MLO mammogram of the left breast. 62 y/o patient.
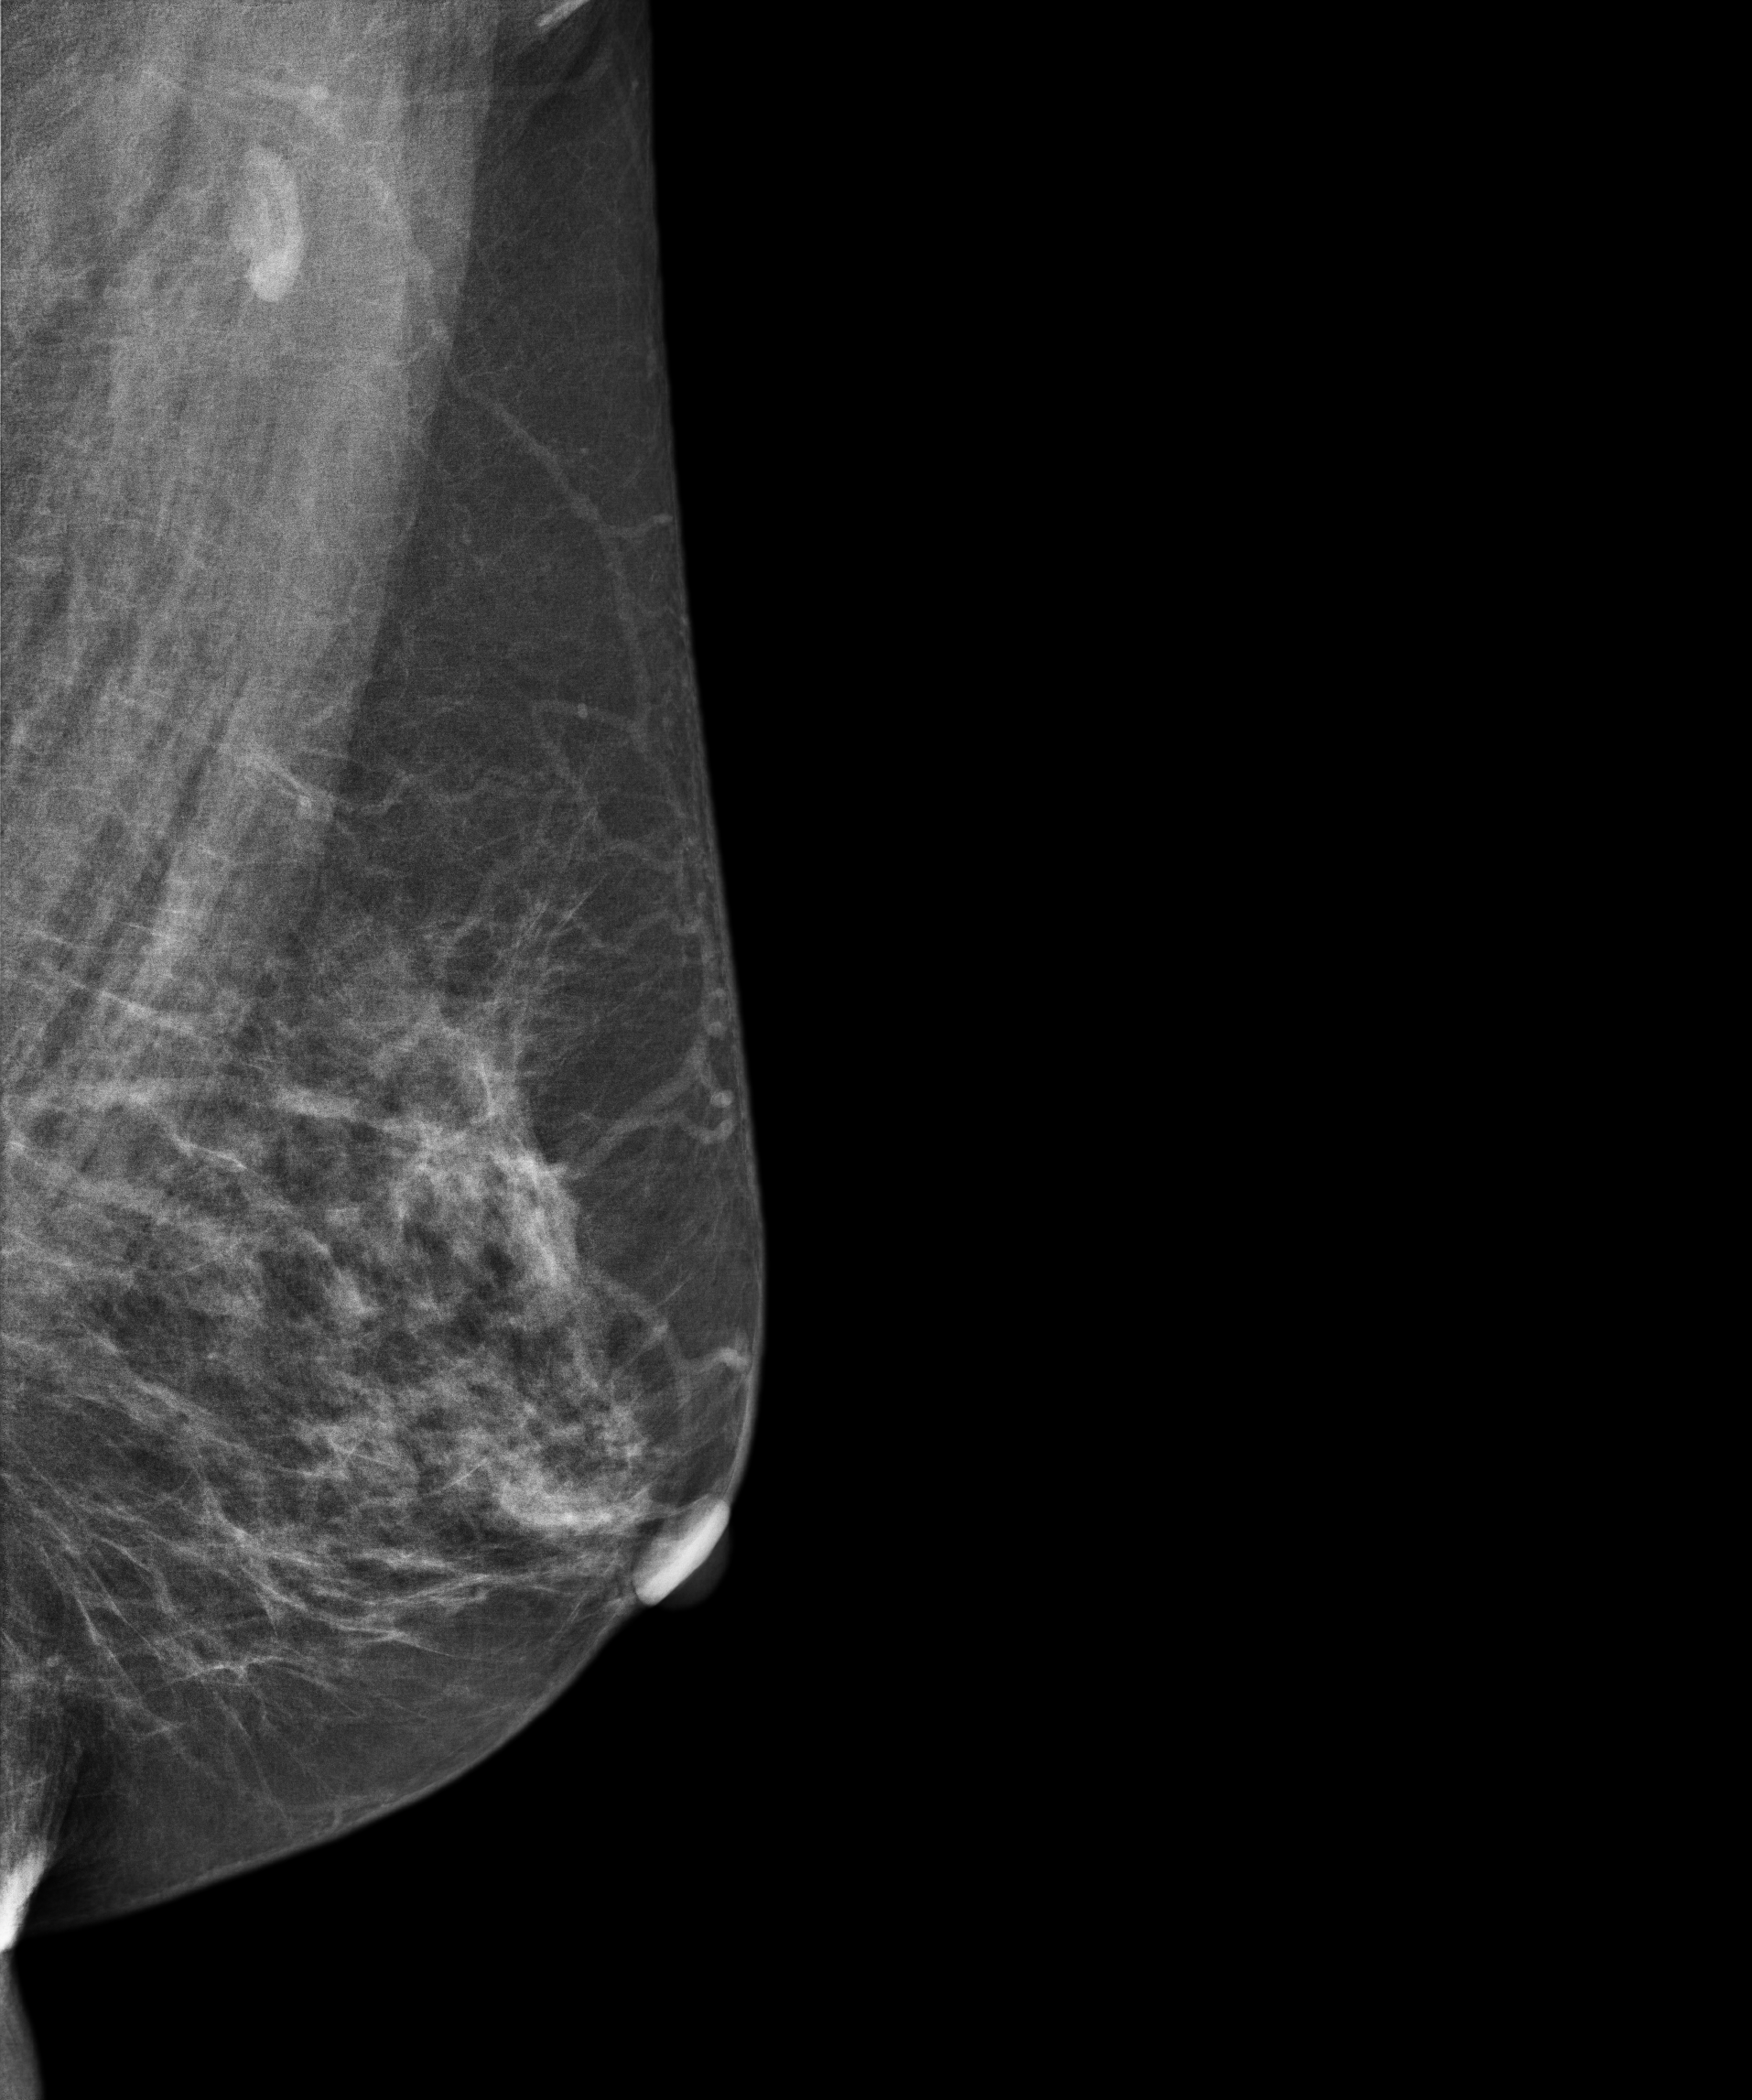
Contralateral breast — no documented abnormality on this side.